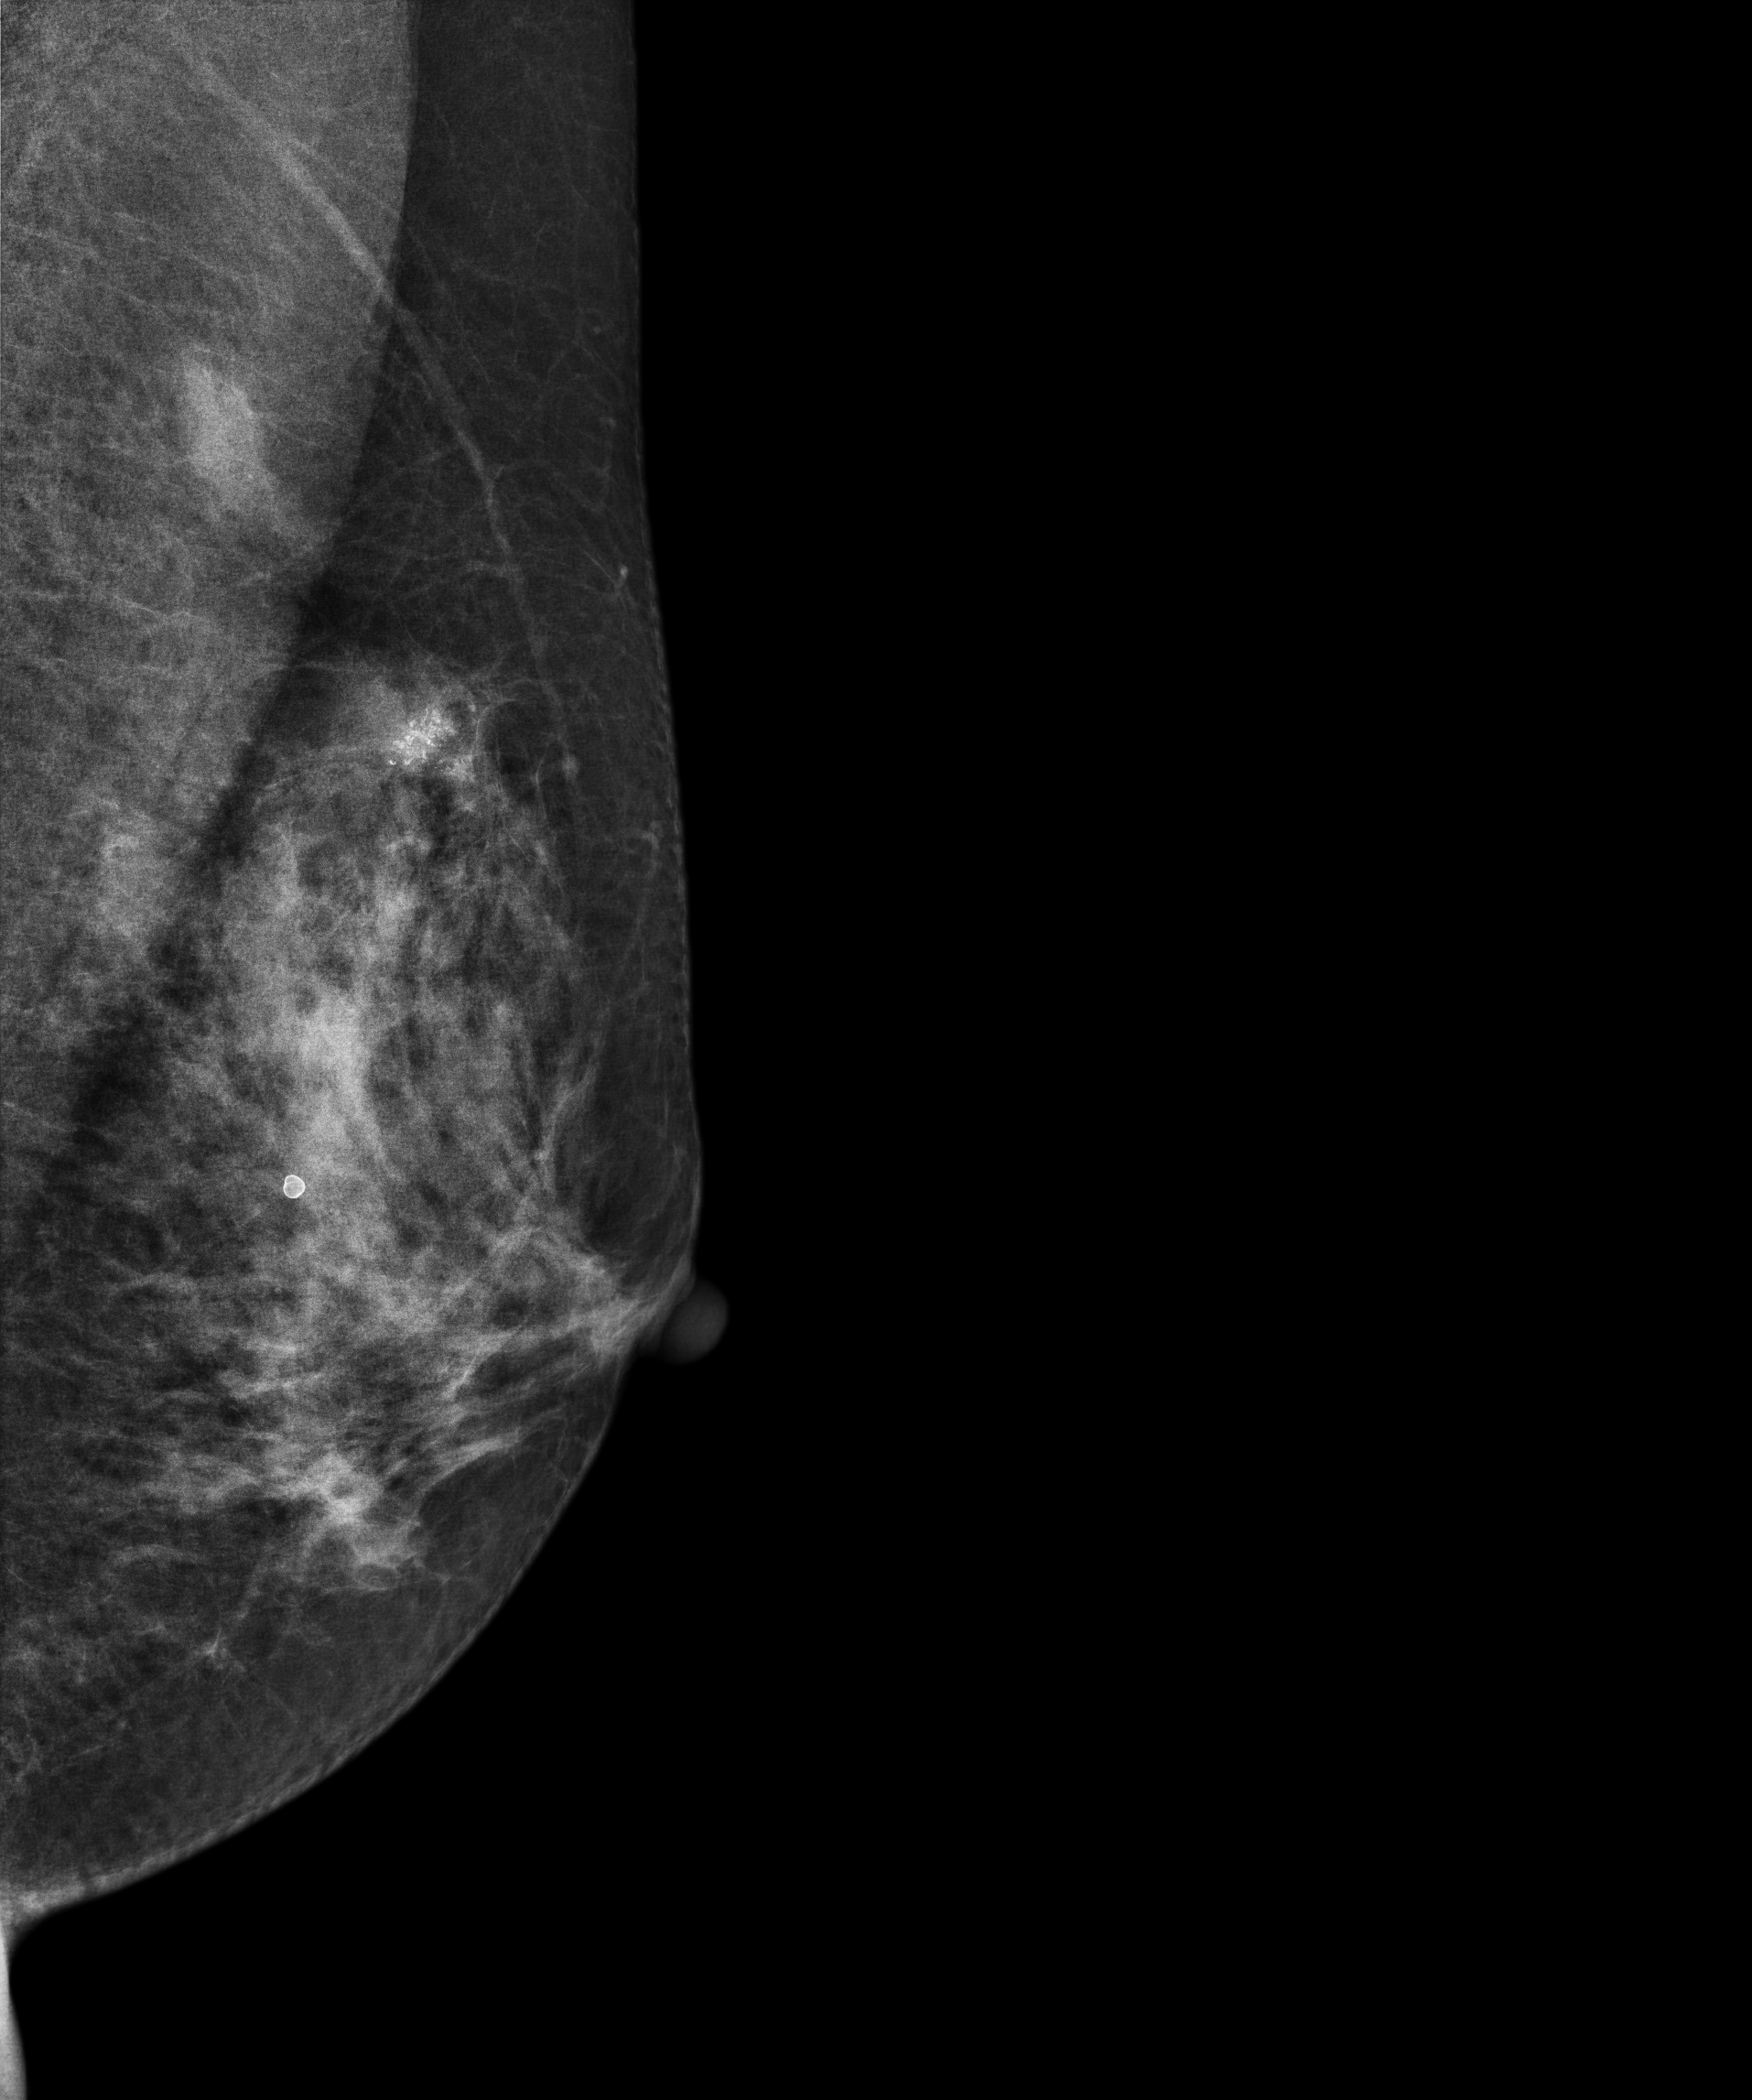
Medio-lateral oblique mammogram of the left breast. 48-year-old patient.
This breast has a mass and calcifications, biopsy-confirmed malignant.